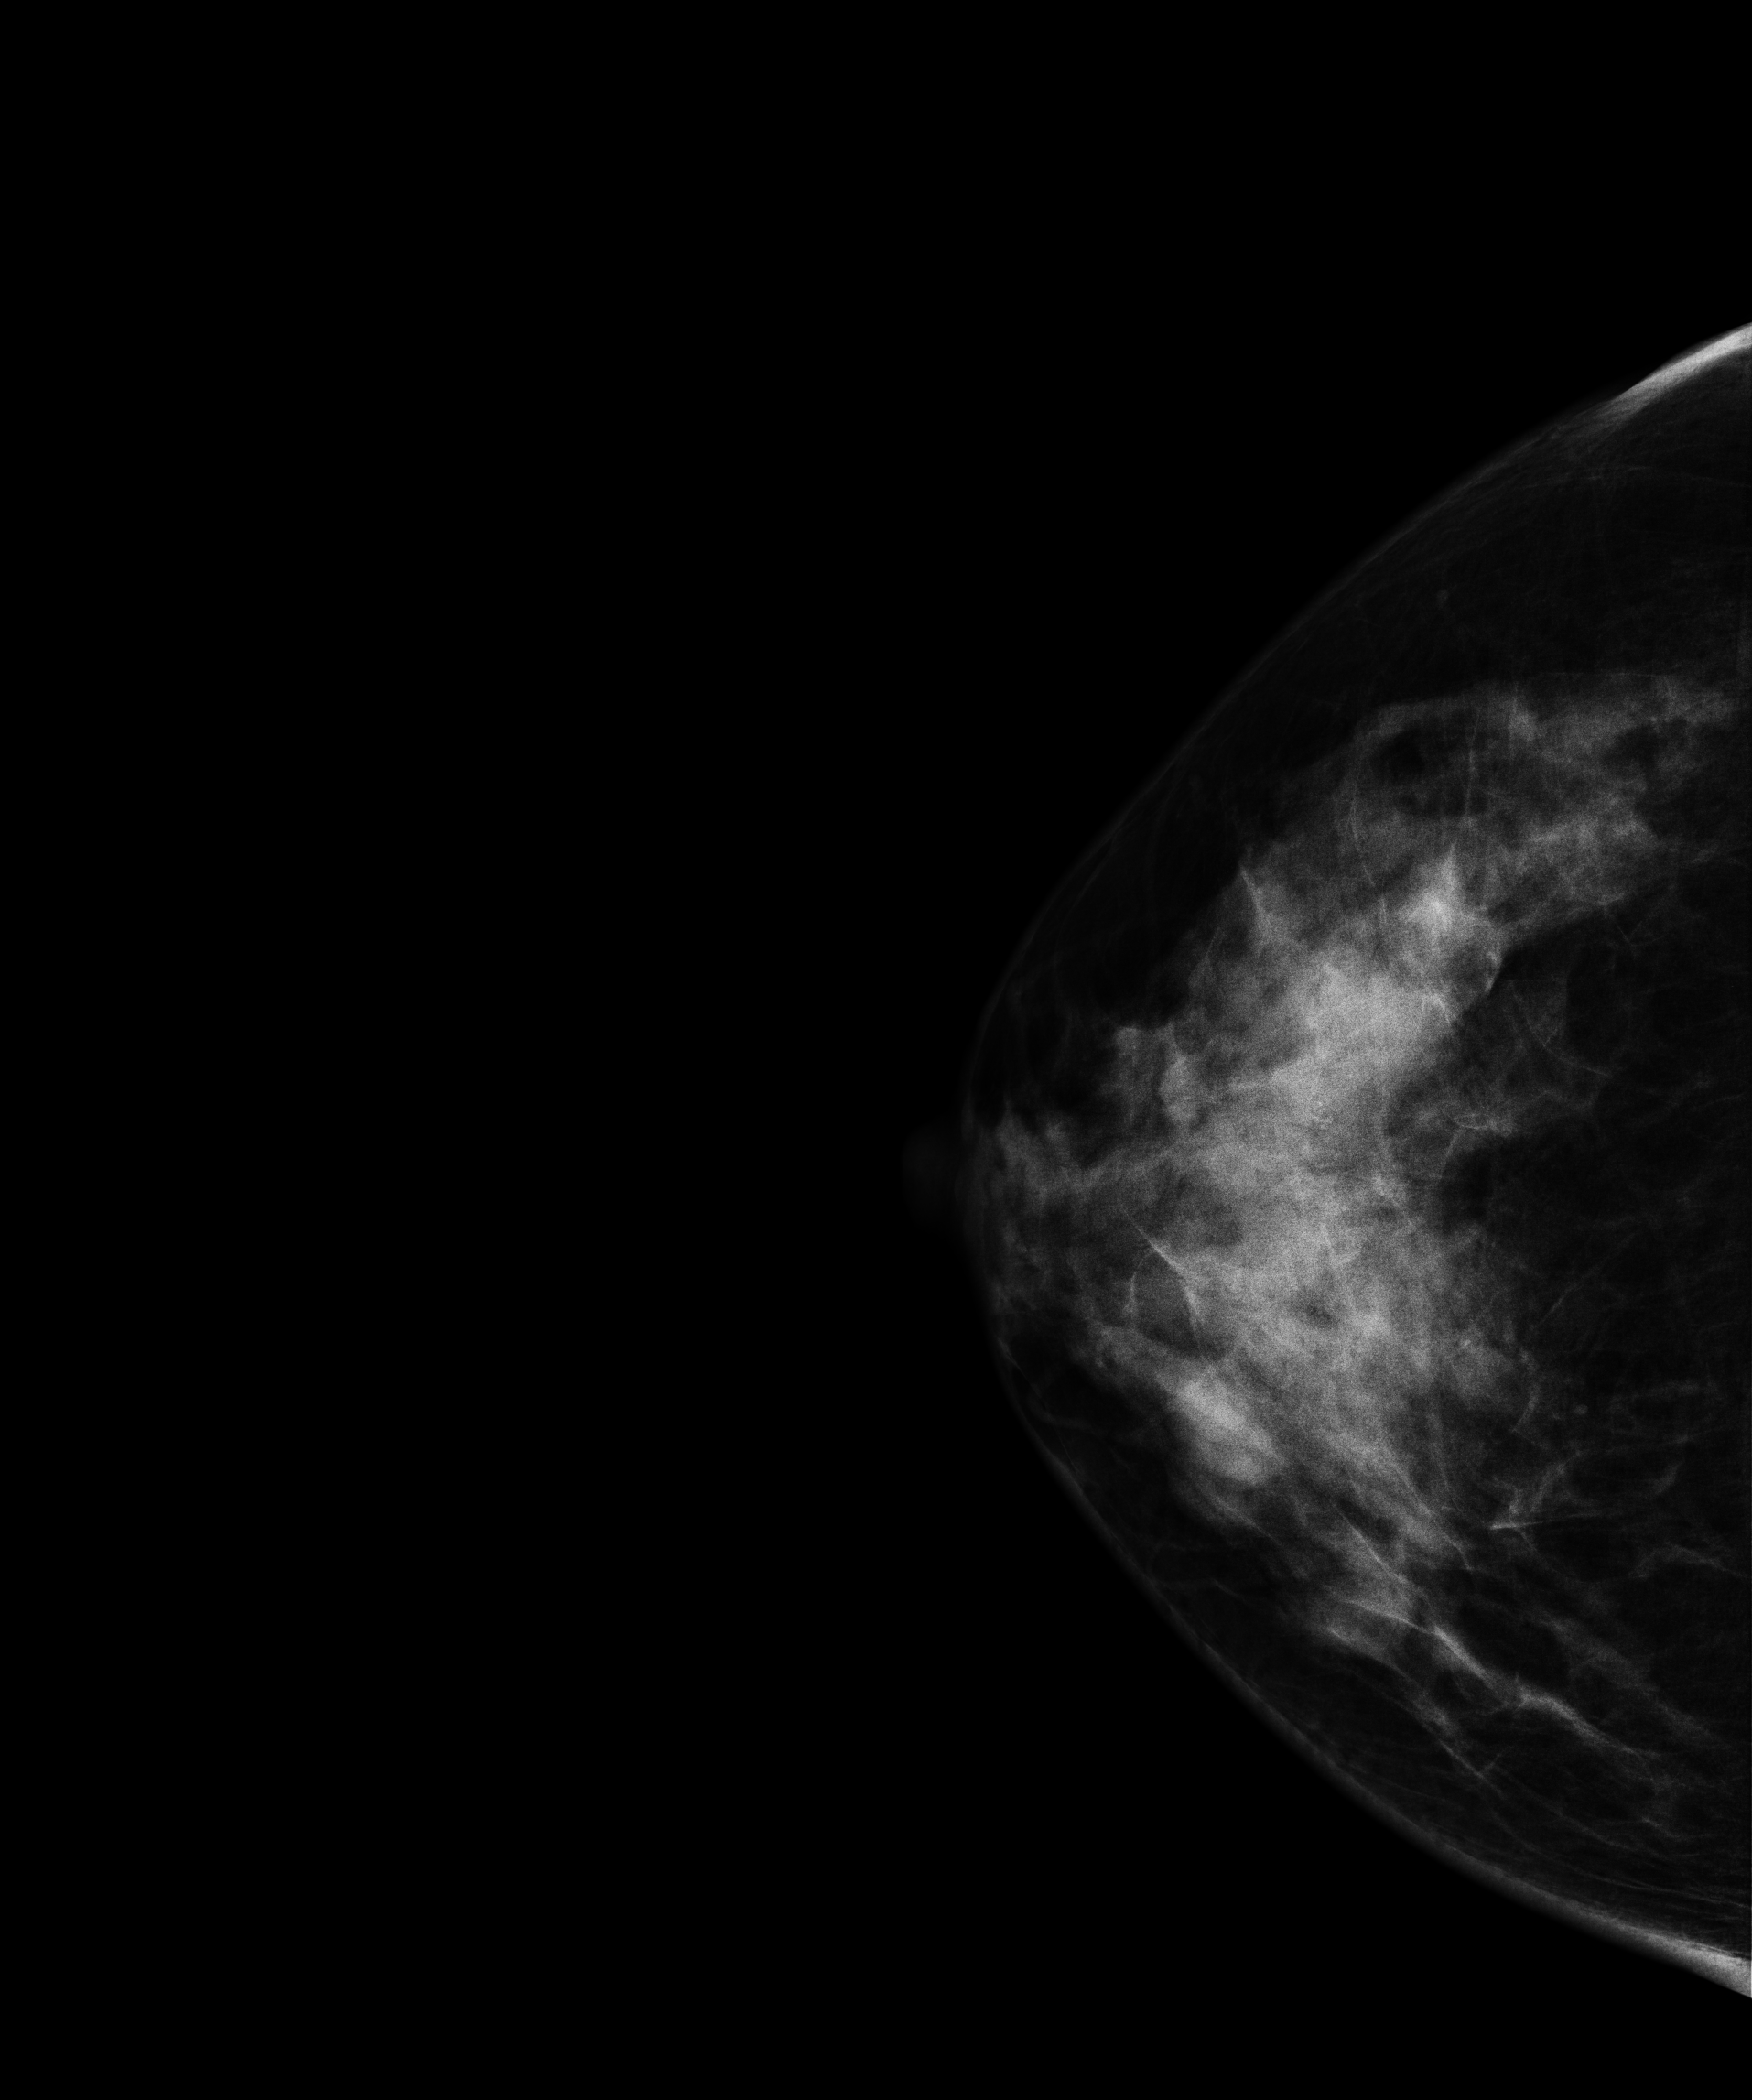
CC mammogram of the right breast. 49 y/o patient.
Contralateral breast — no documented abnormality on this side.